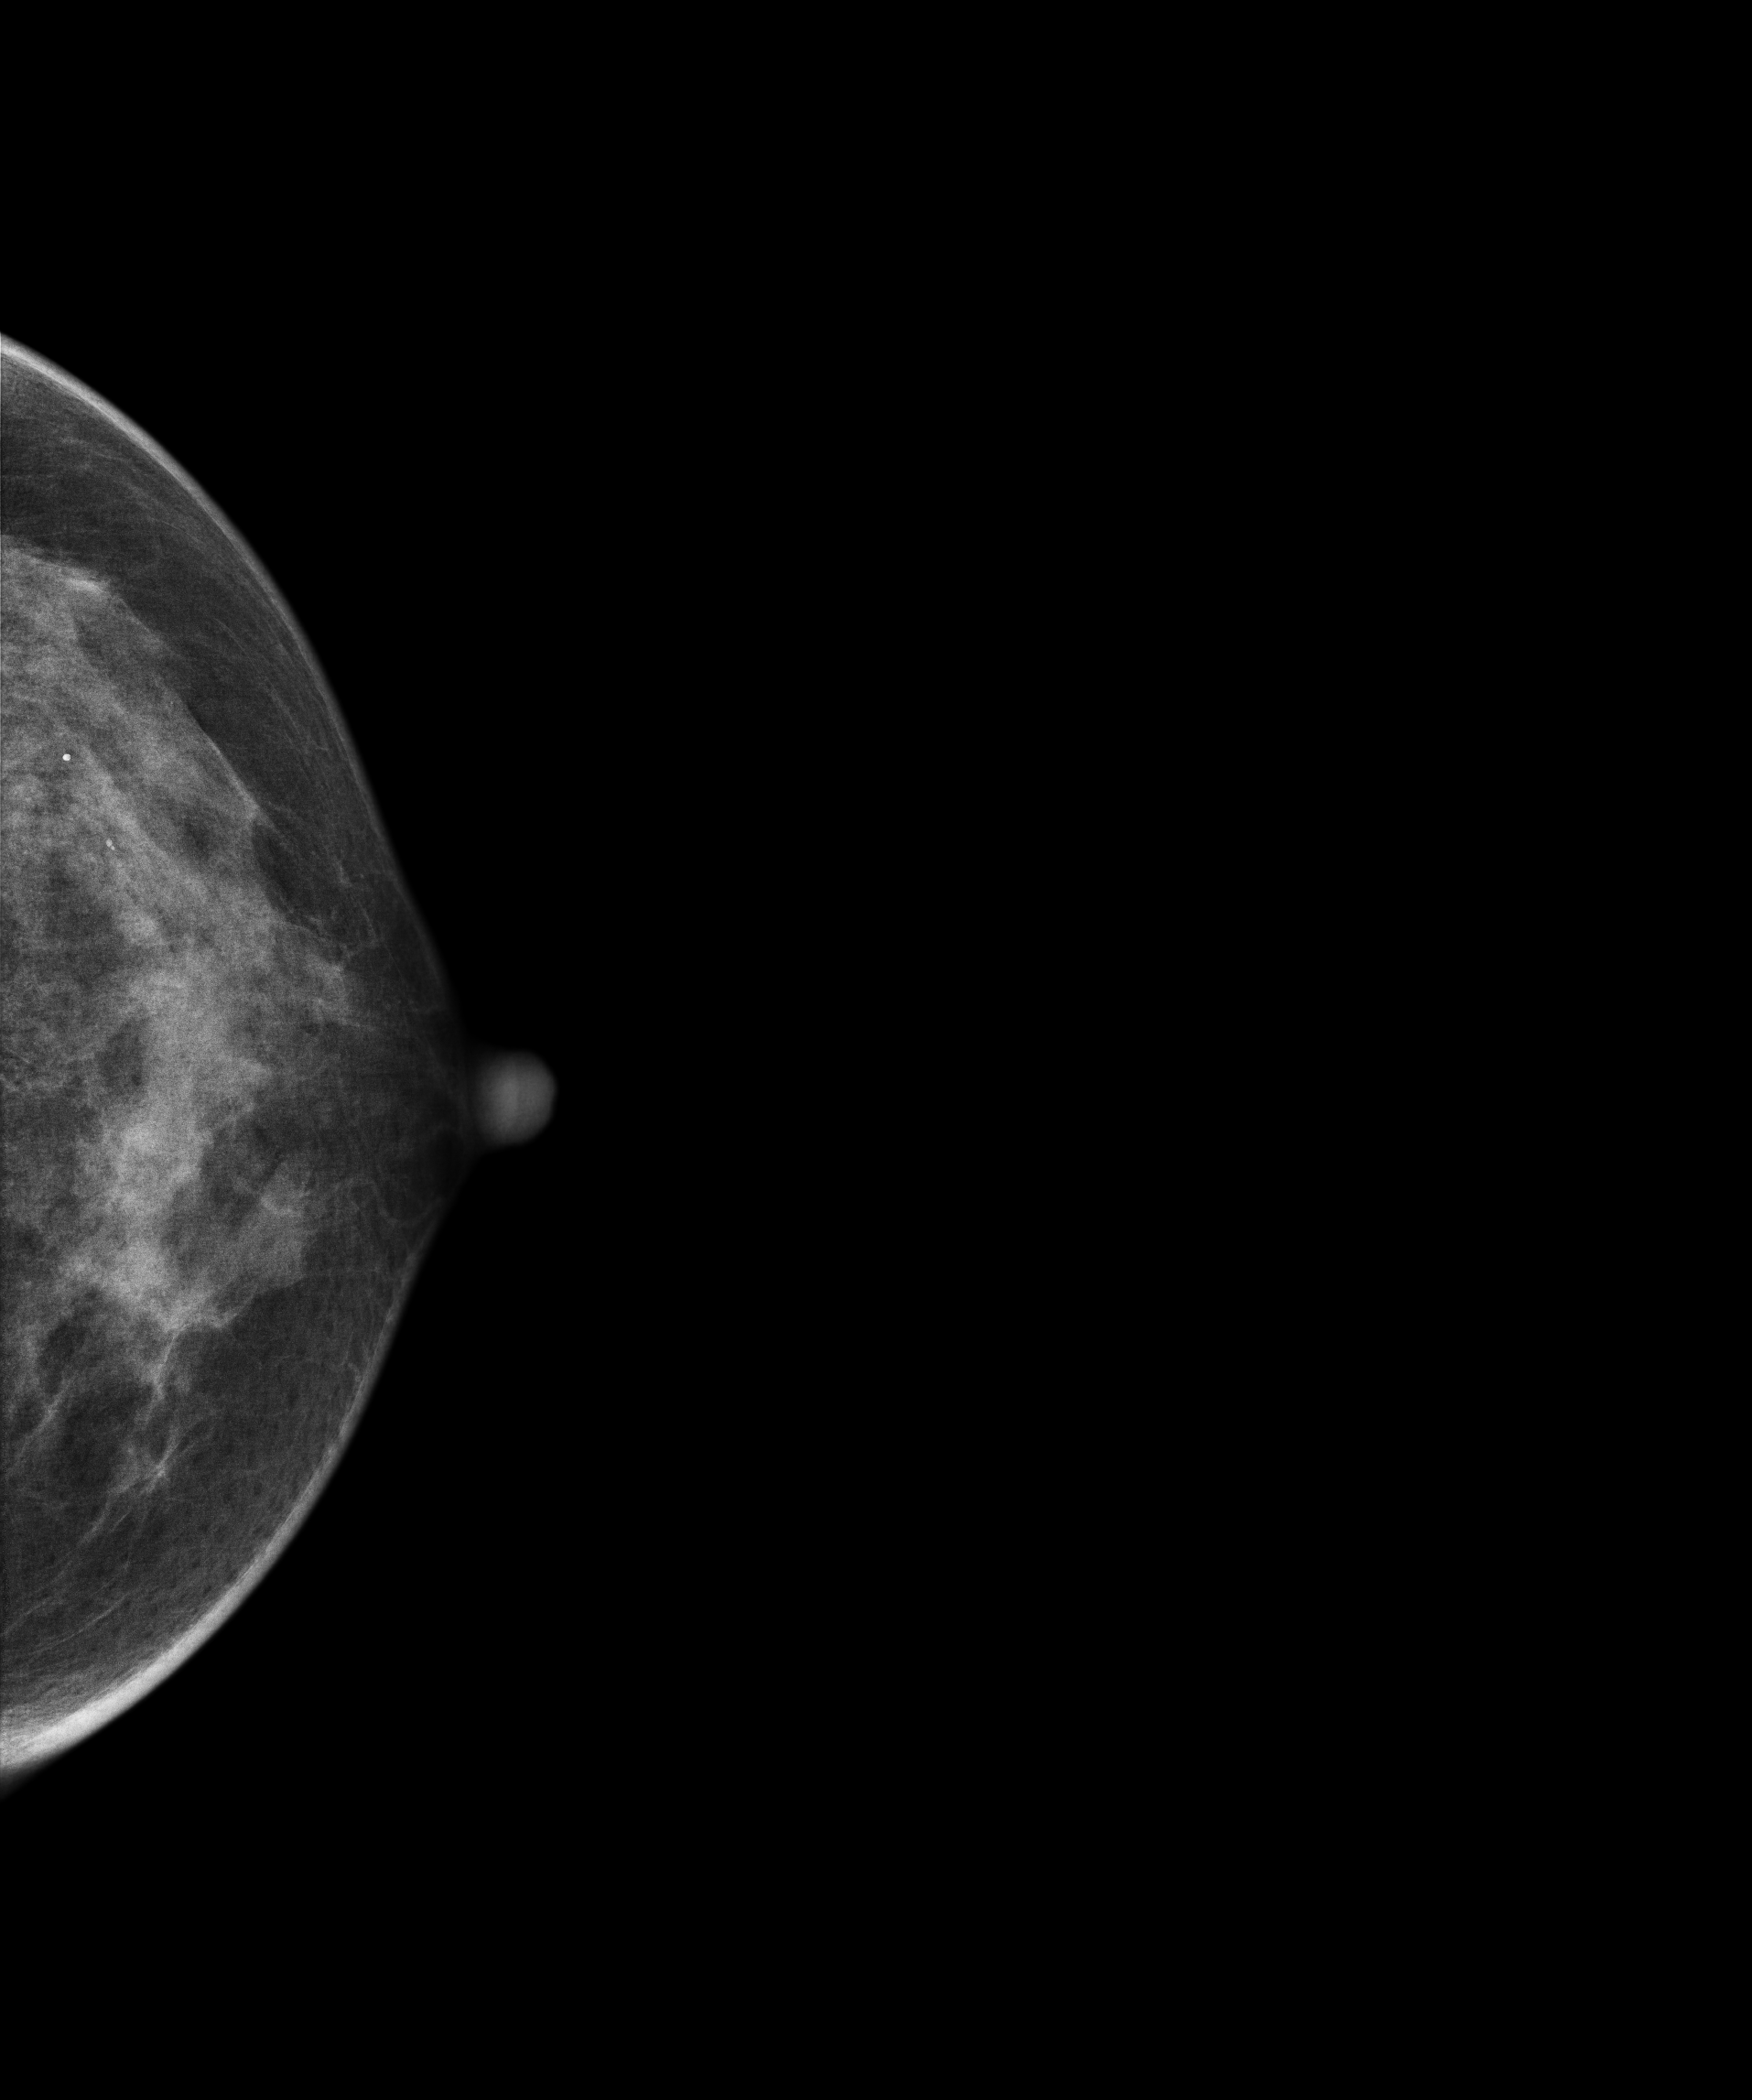
Mammogram — left CC. Patient age 51.
Contralateral breast — no documented abnormality on this side.